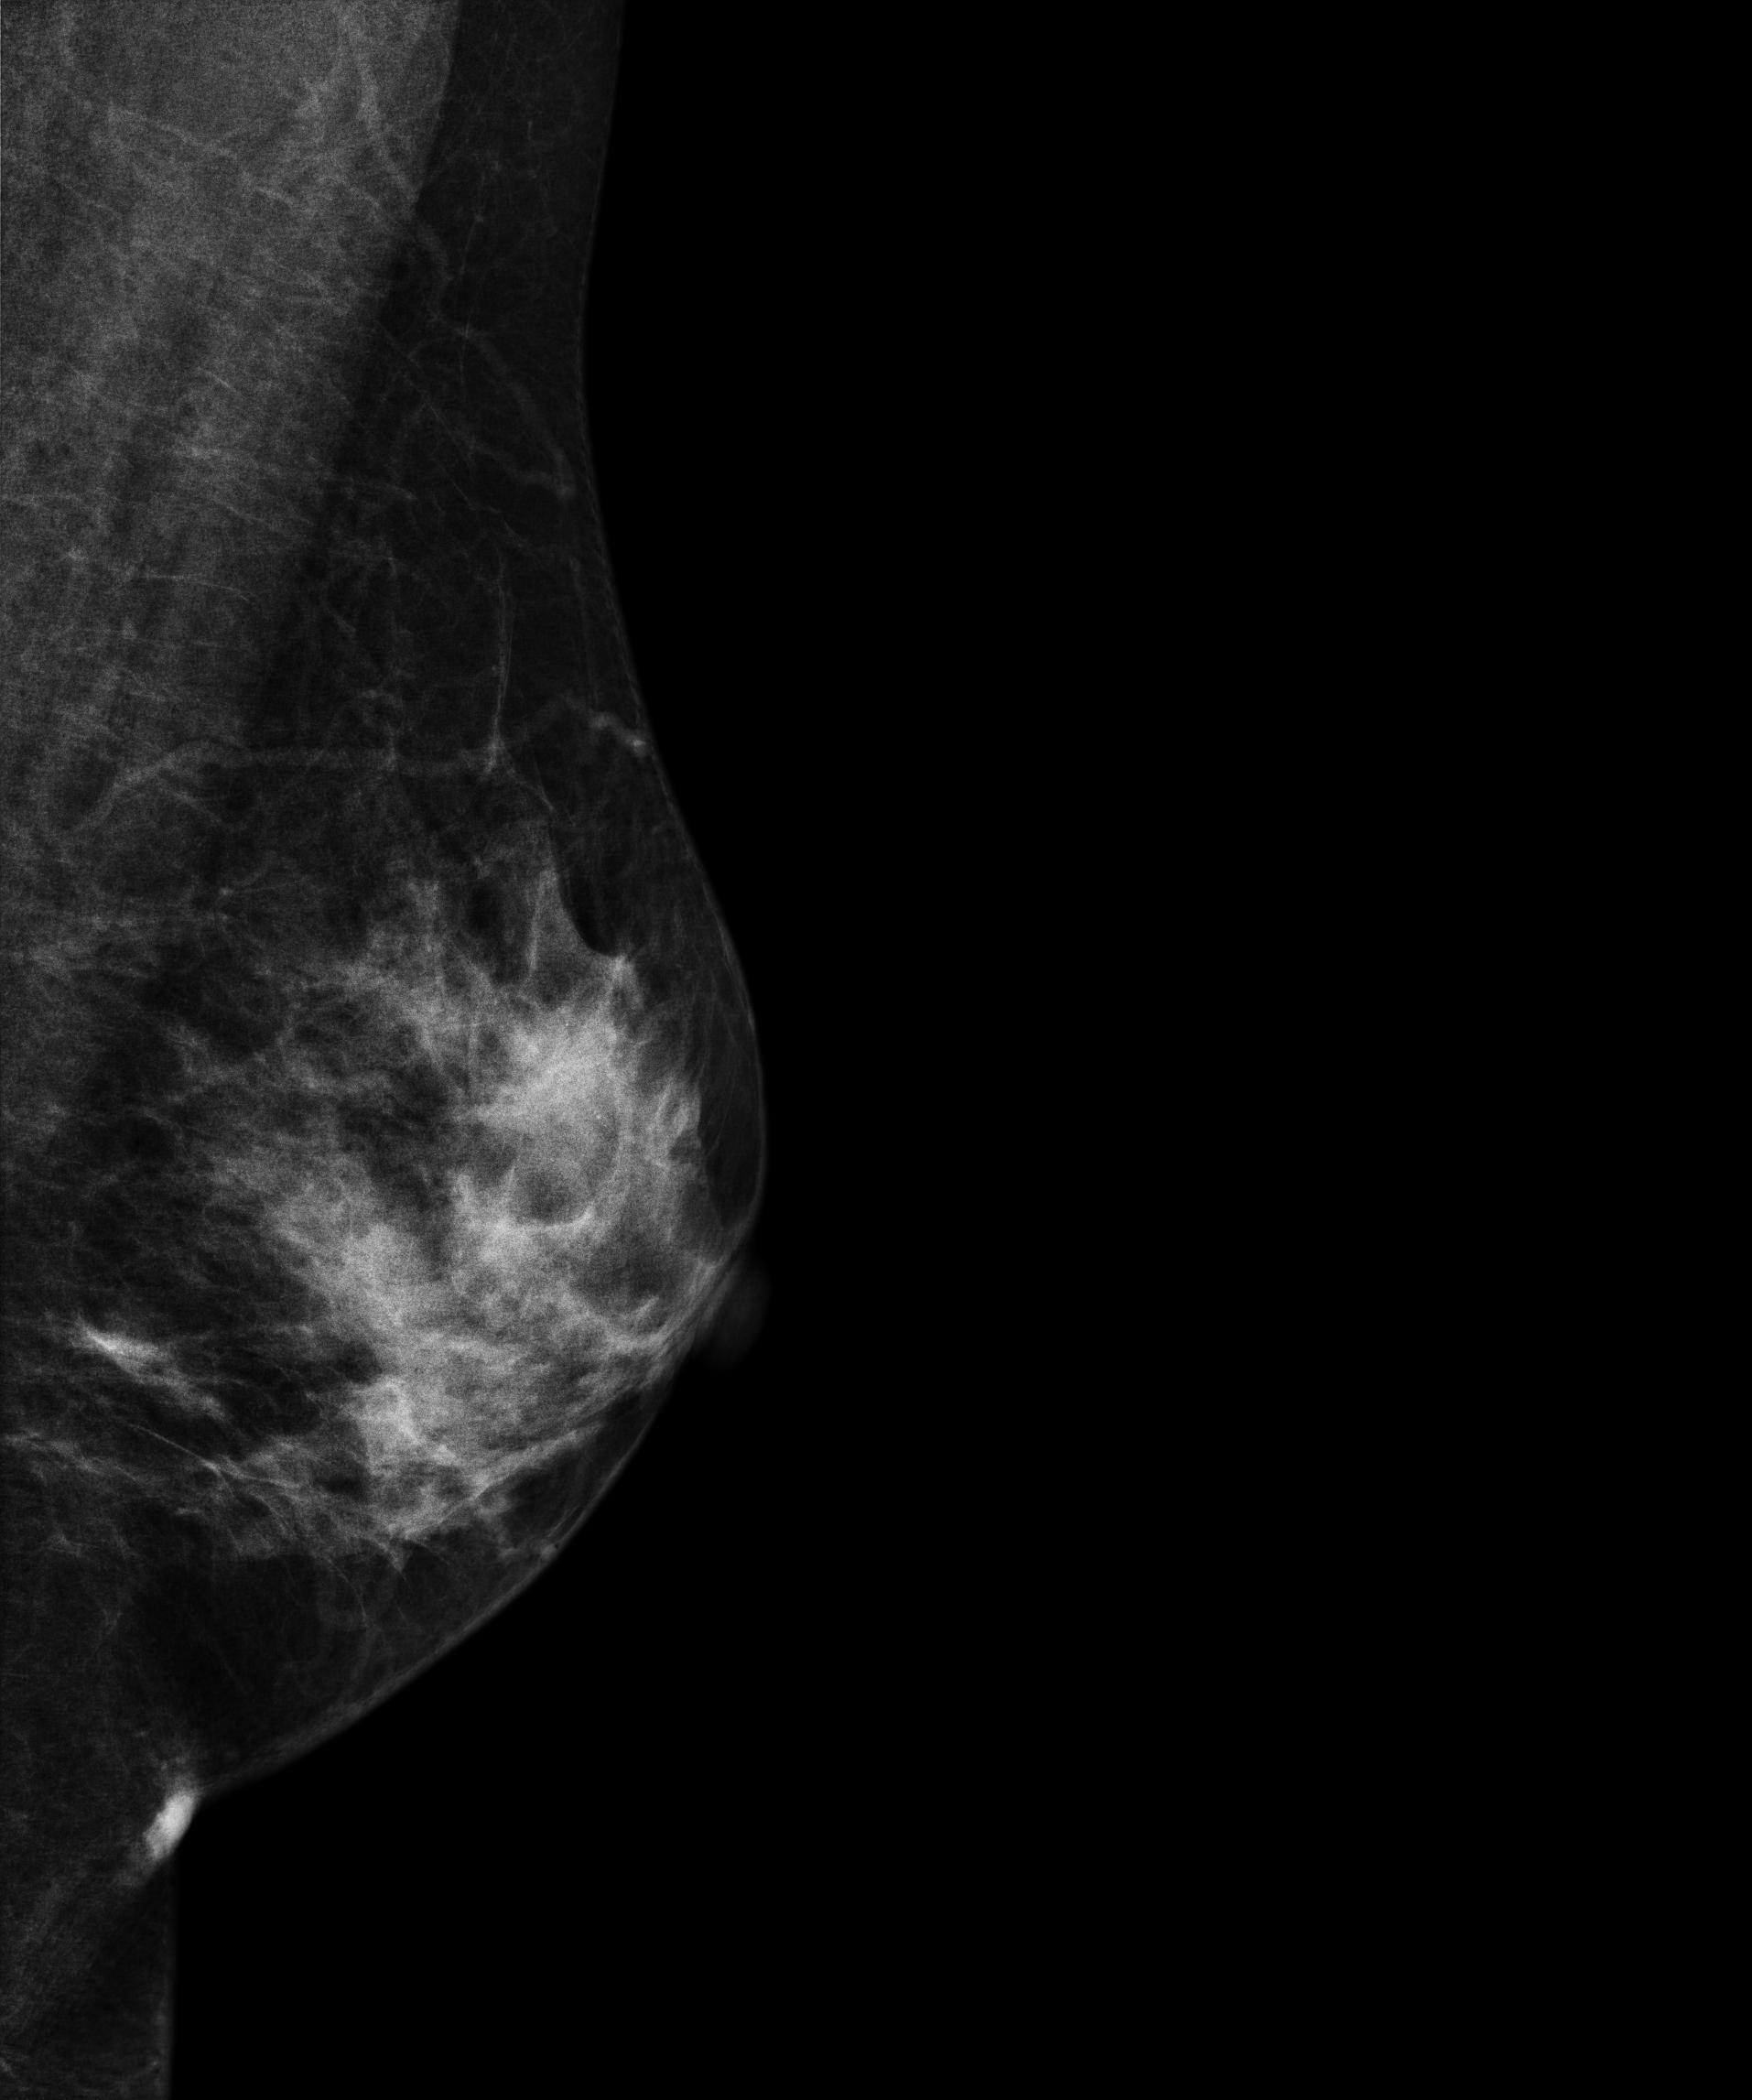
Left-breast mammogram, medio-lateral oblique. 55-year-old patient.
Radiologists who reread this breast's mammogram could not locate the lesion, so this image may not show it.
This breast has a mass and calcifications, histologically confirmed malignant. Molecular subtype: luminal A.